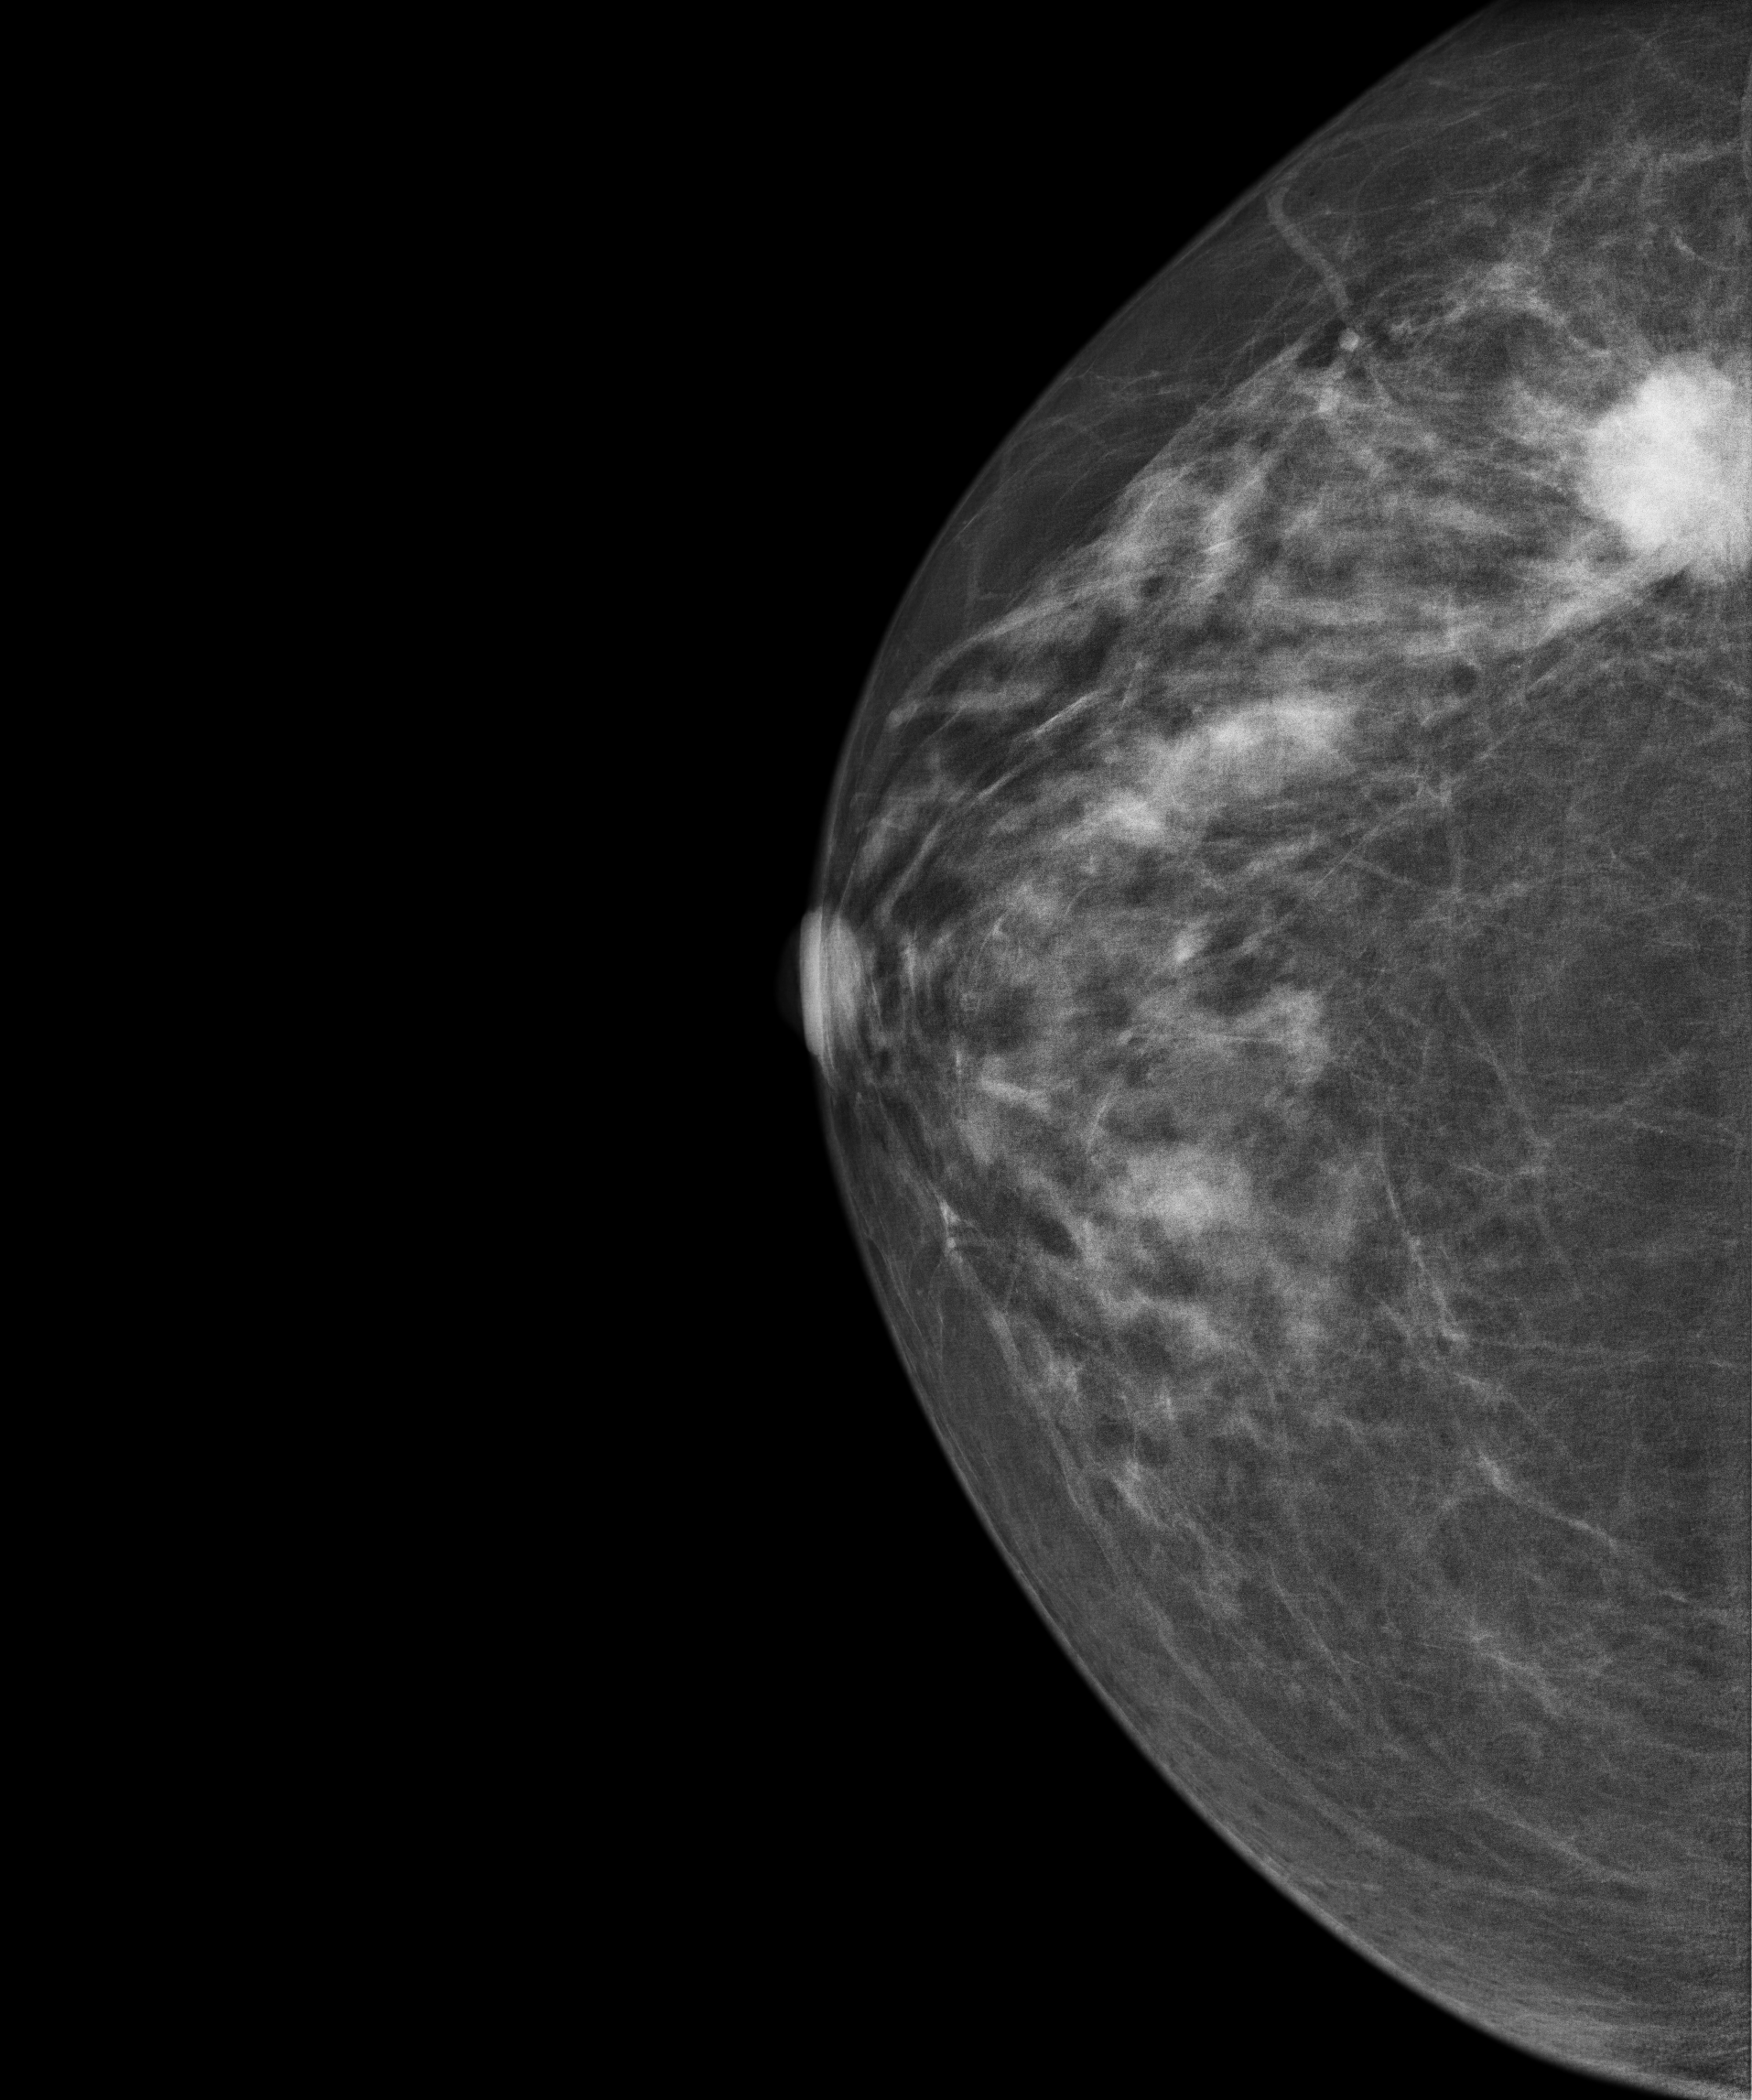
Mammogram, right breast, CC view. 66 y/o patient.
This breast has a mass, biopsy-proven malignant. Molecular subtype: luminal B.